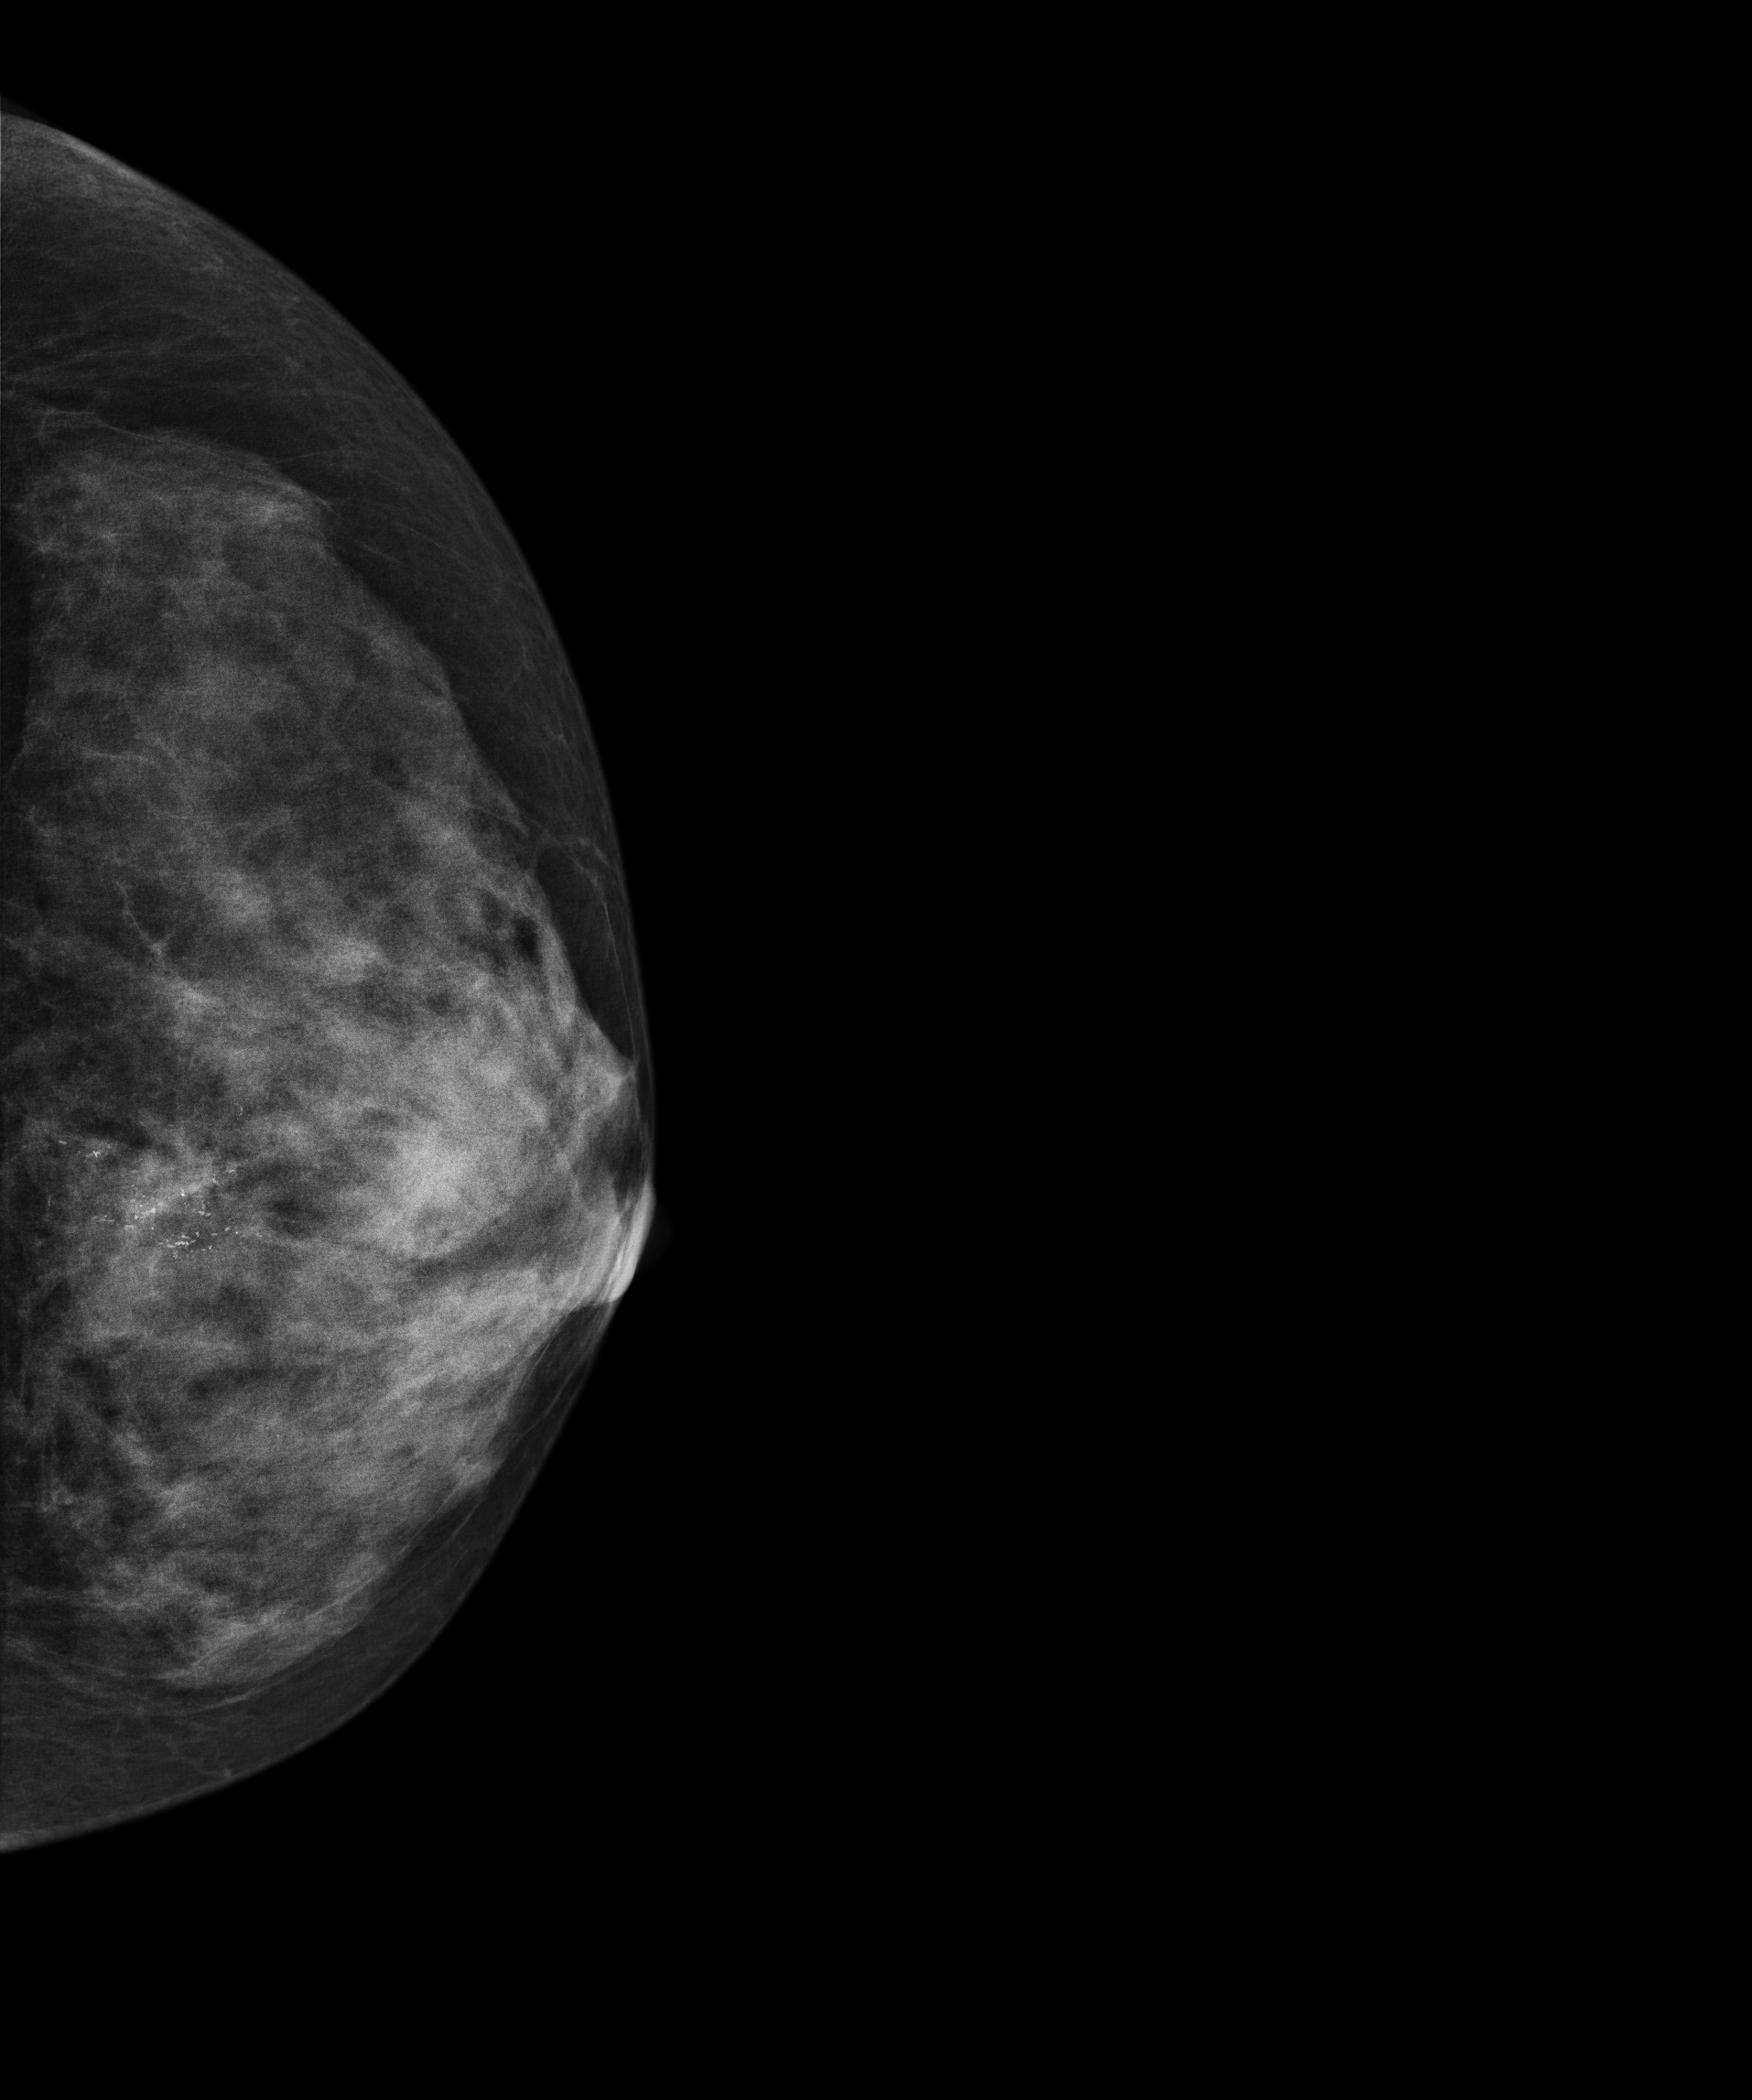
Digital mammography. Left breast, CC projection. 46-year-old patient.
This breast has a mass and calcifications, biopsy-proven malignant. Molecular subtype: luminal B.